Left-breast mammogram, CC. 31-year-old patient.
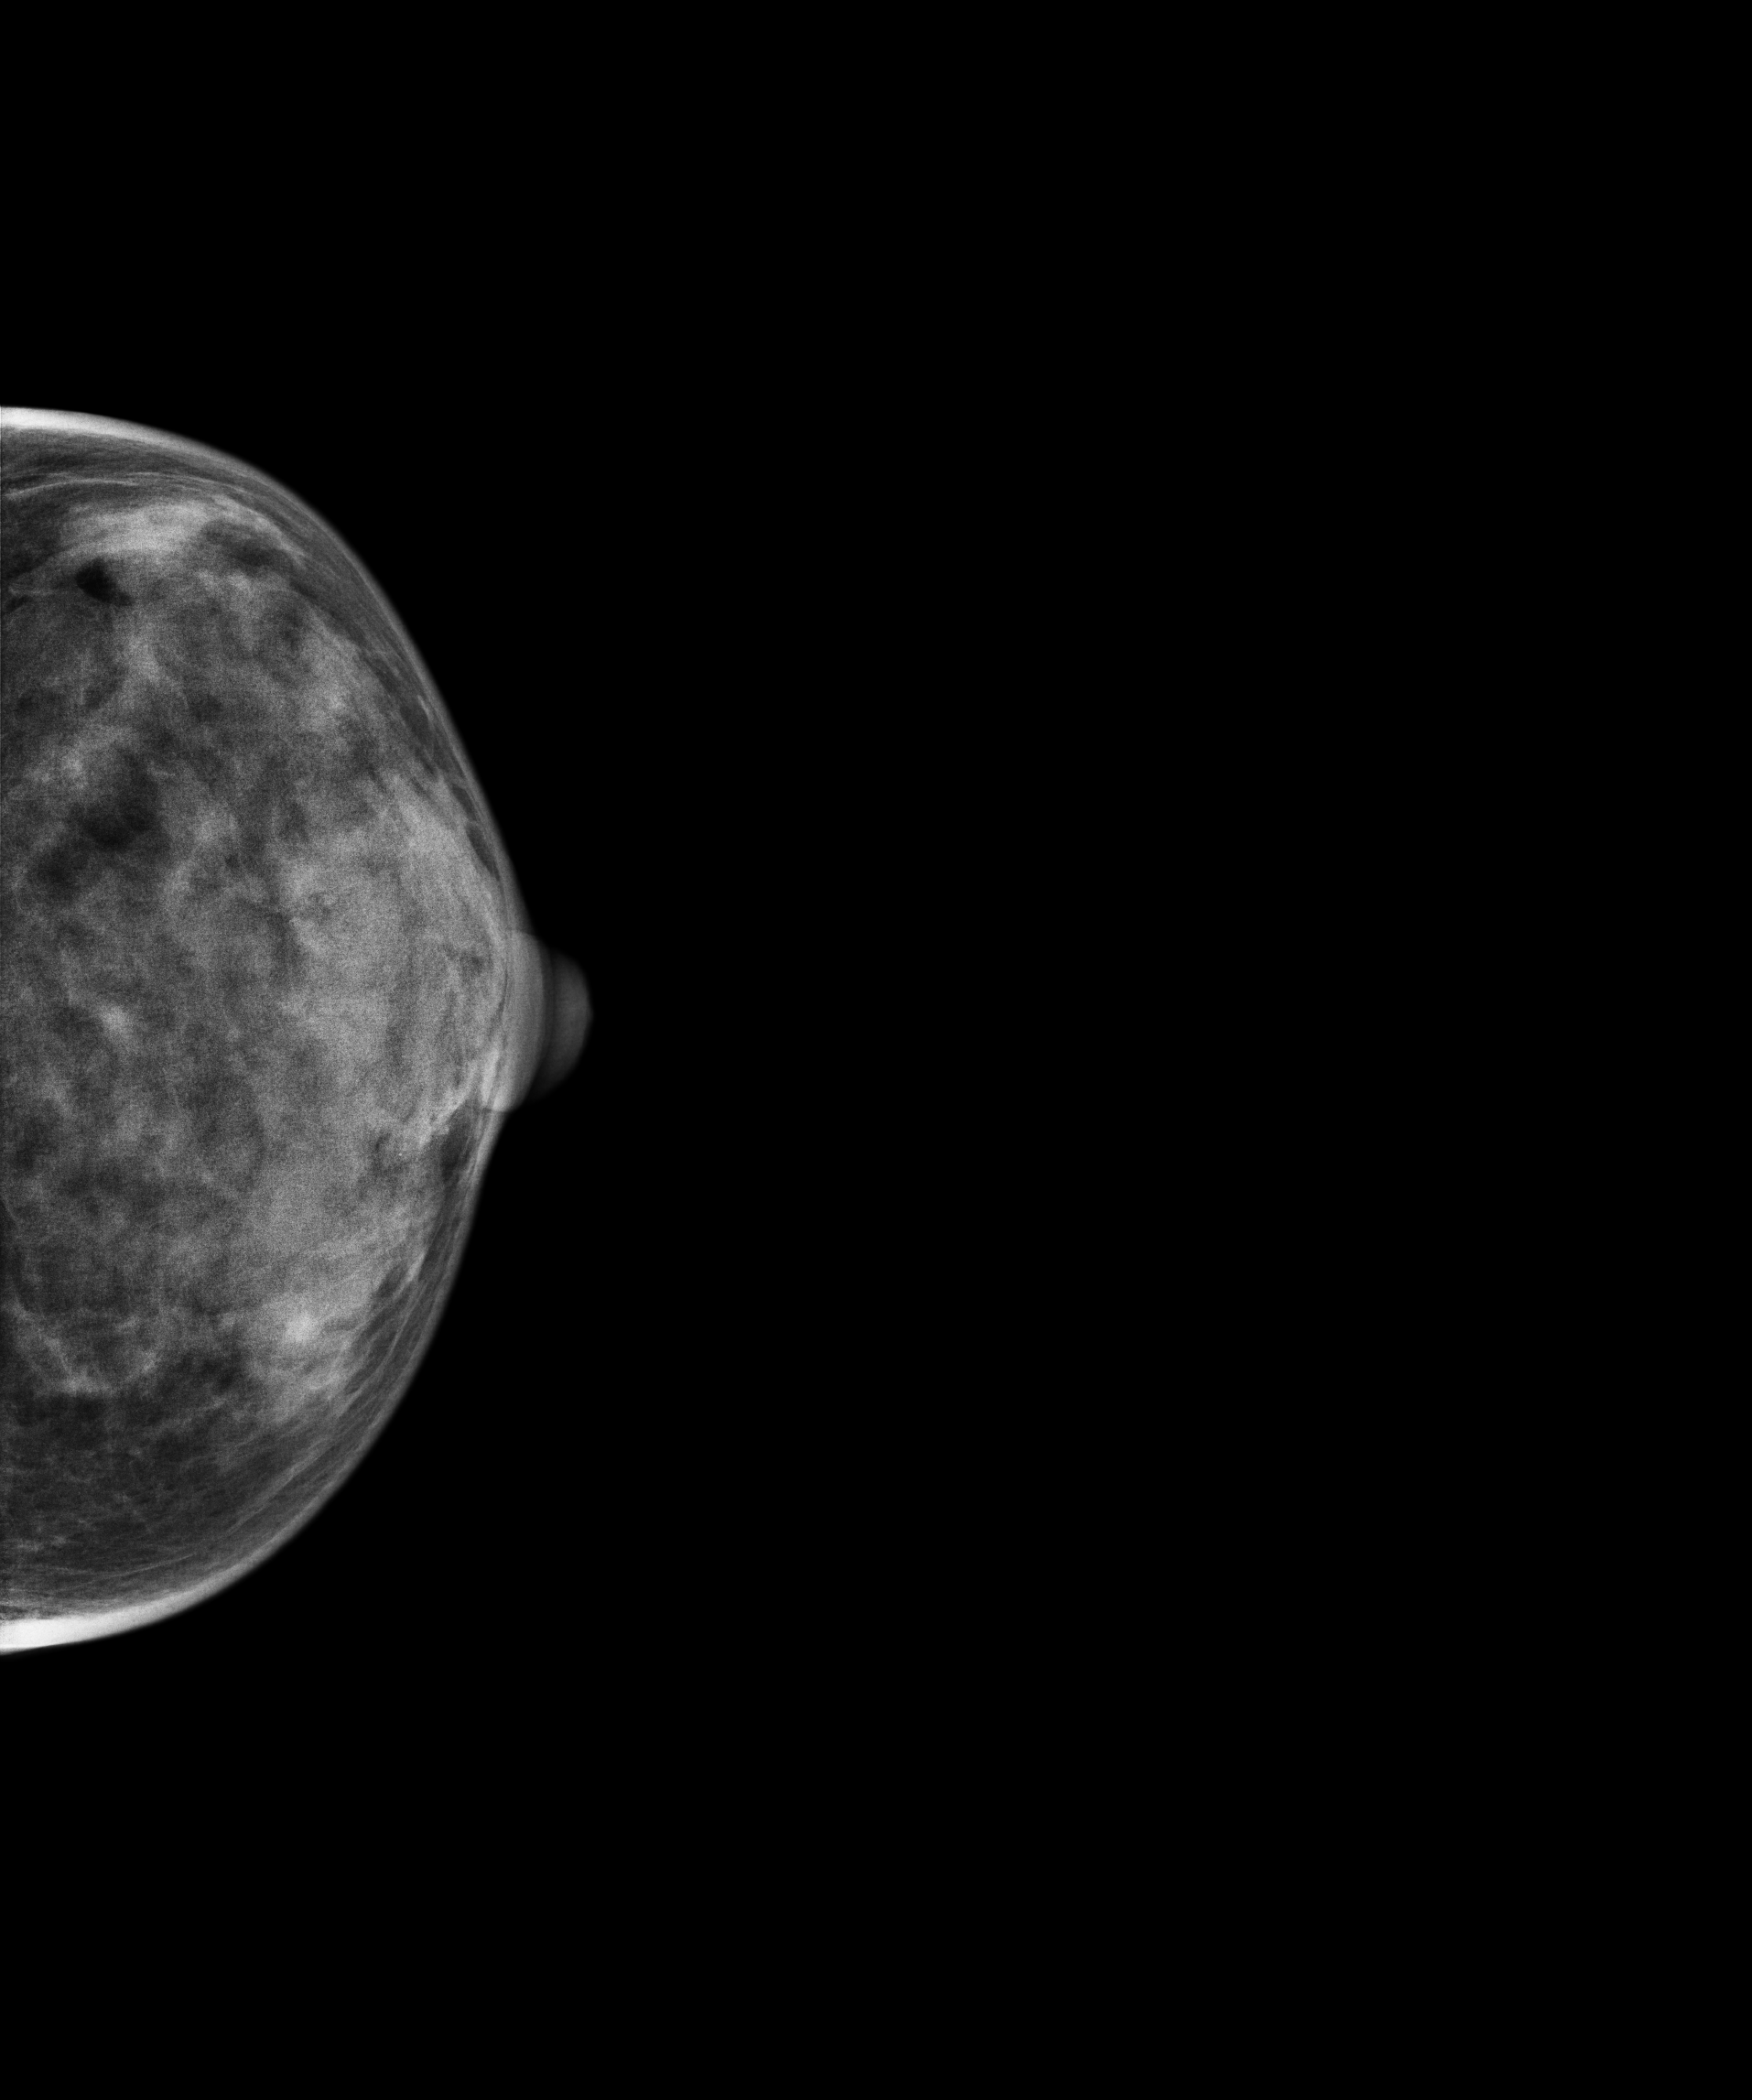
Contralateral breast — no documented abnormality on this side.